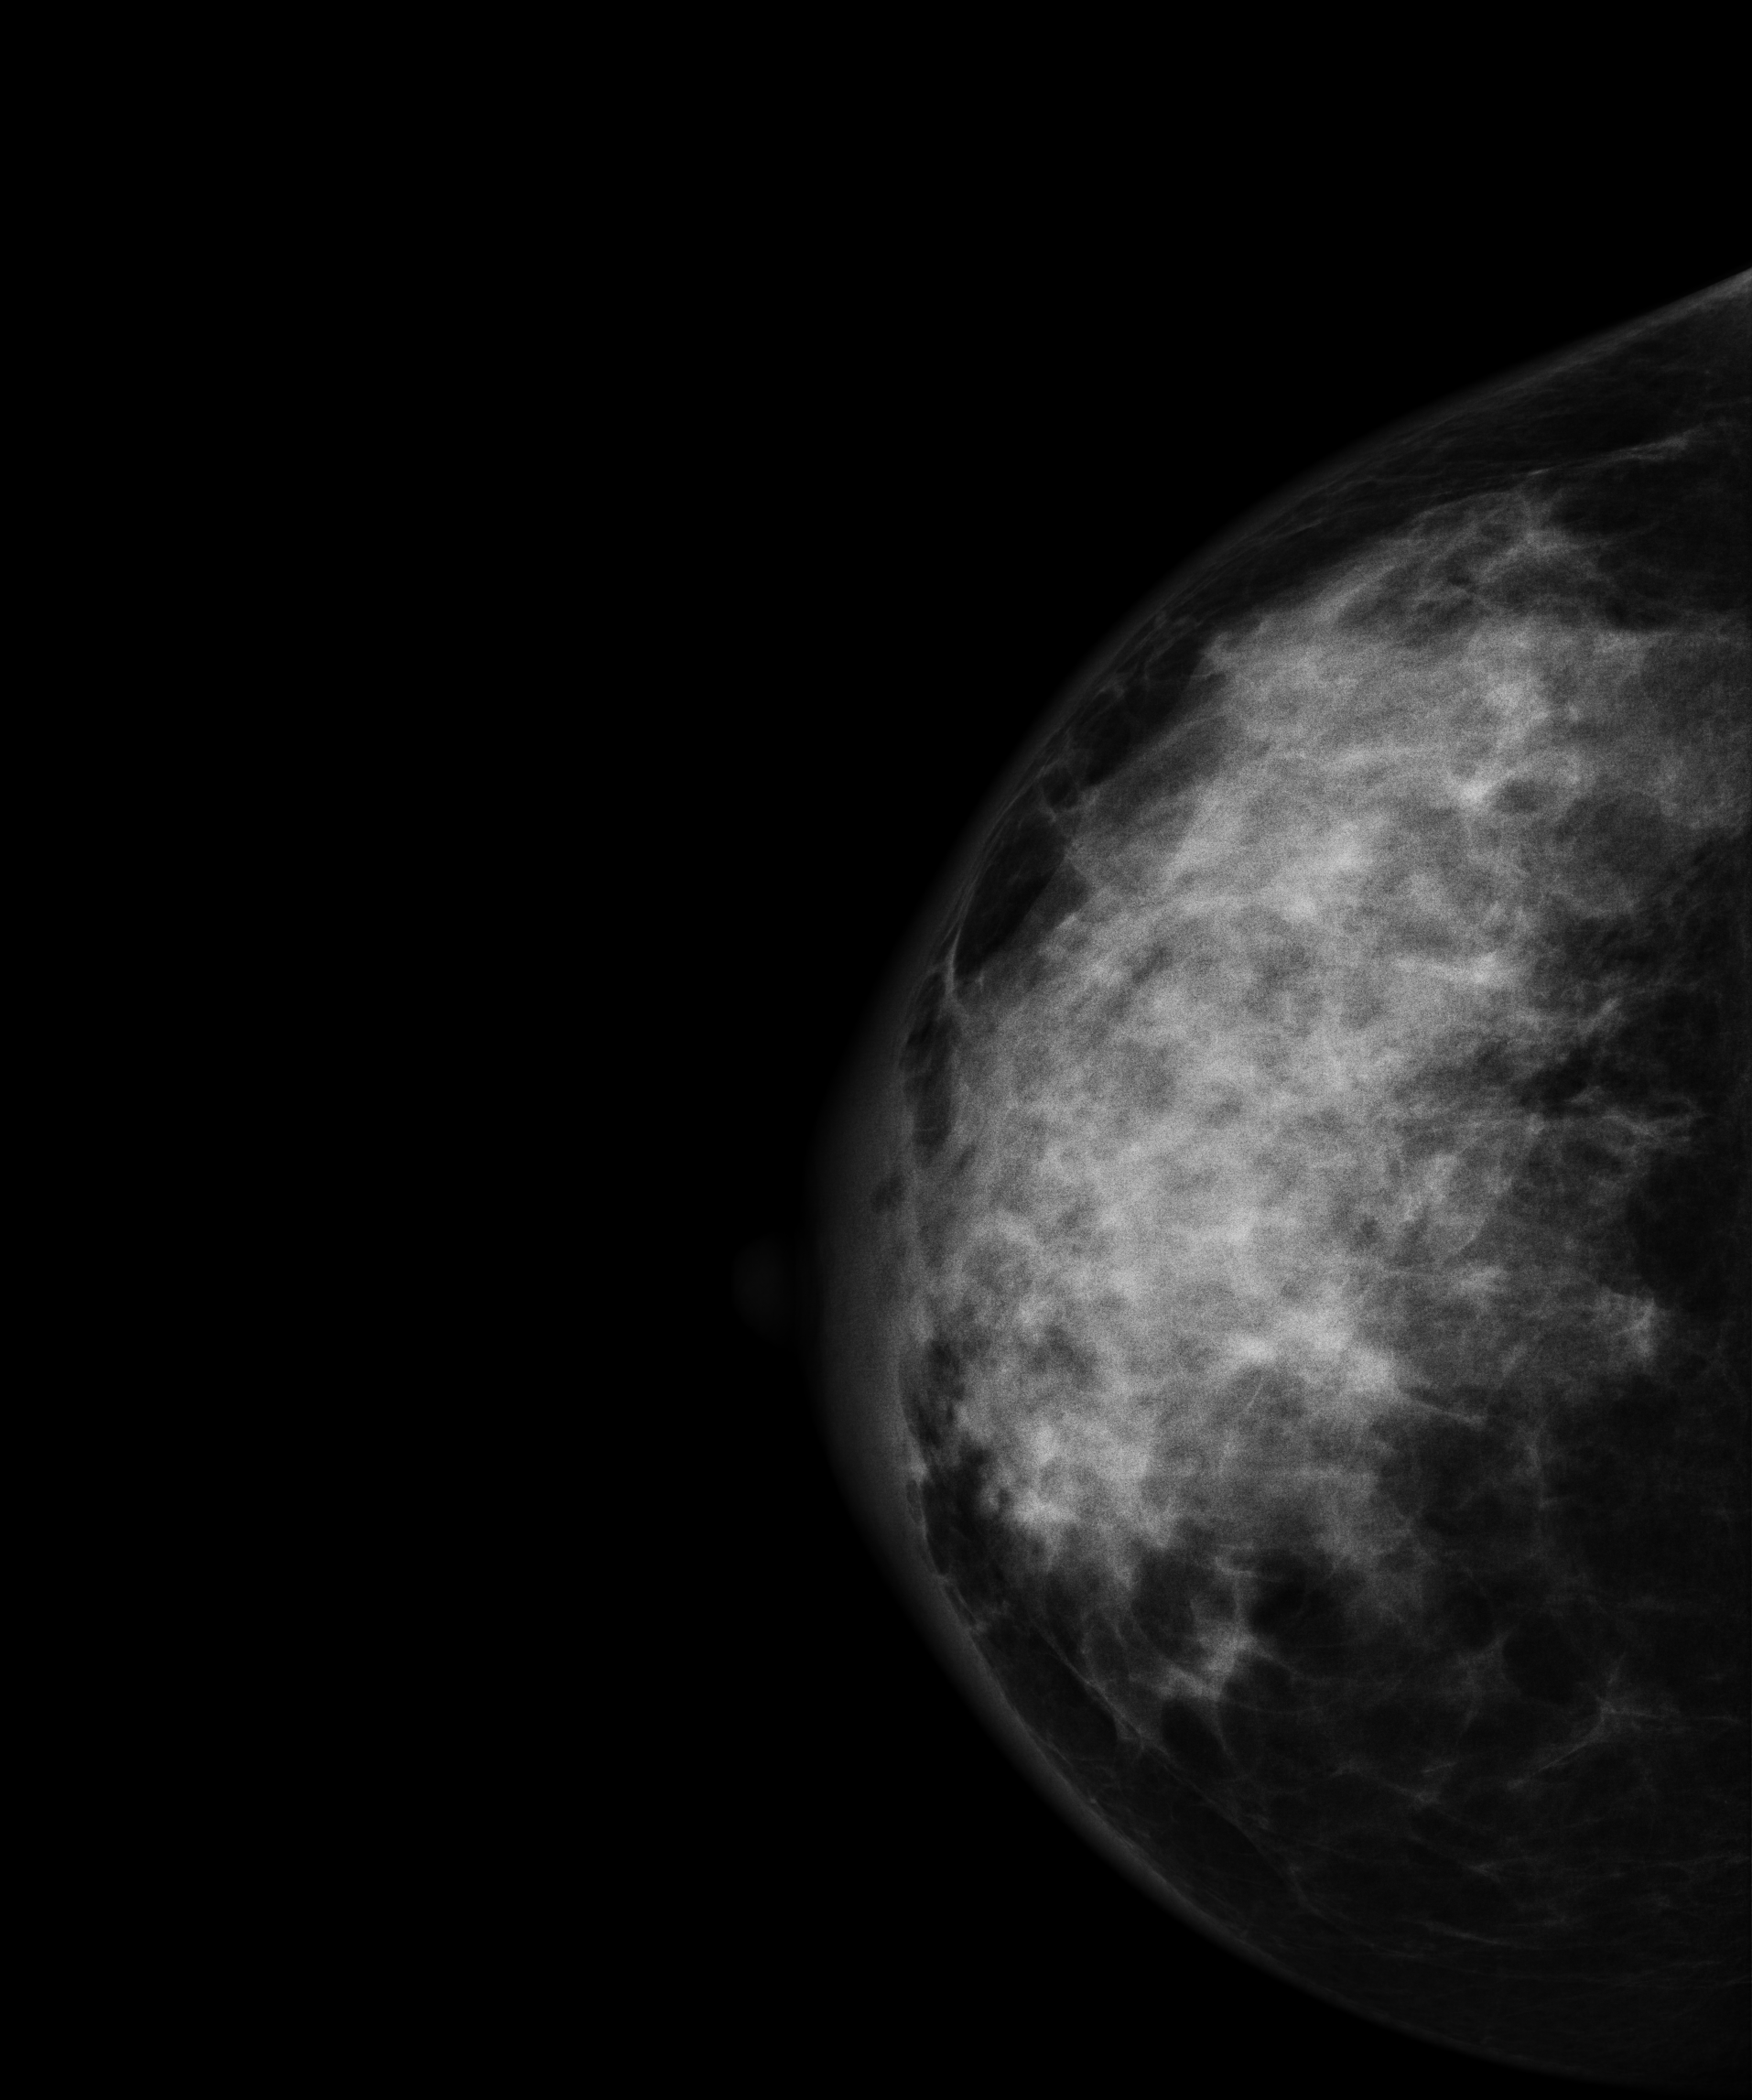
Mammogram — right CC. 39 y/o patient.
This breast has a mass, pathology-confirmed malignant. Molecular subtype: luminal B.